Left-breast mammogram, MLO. 33 y/o patient.
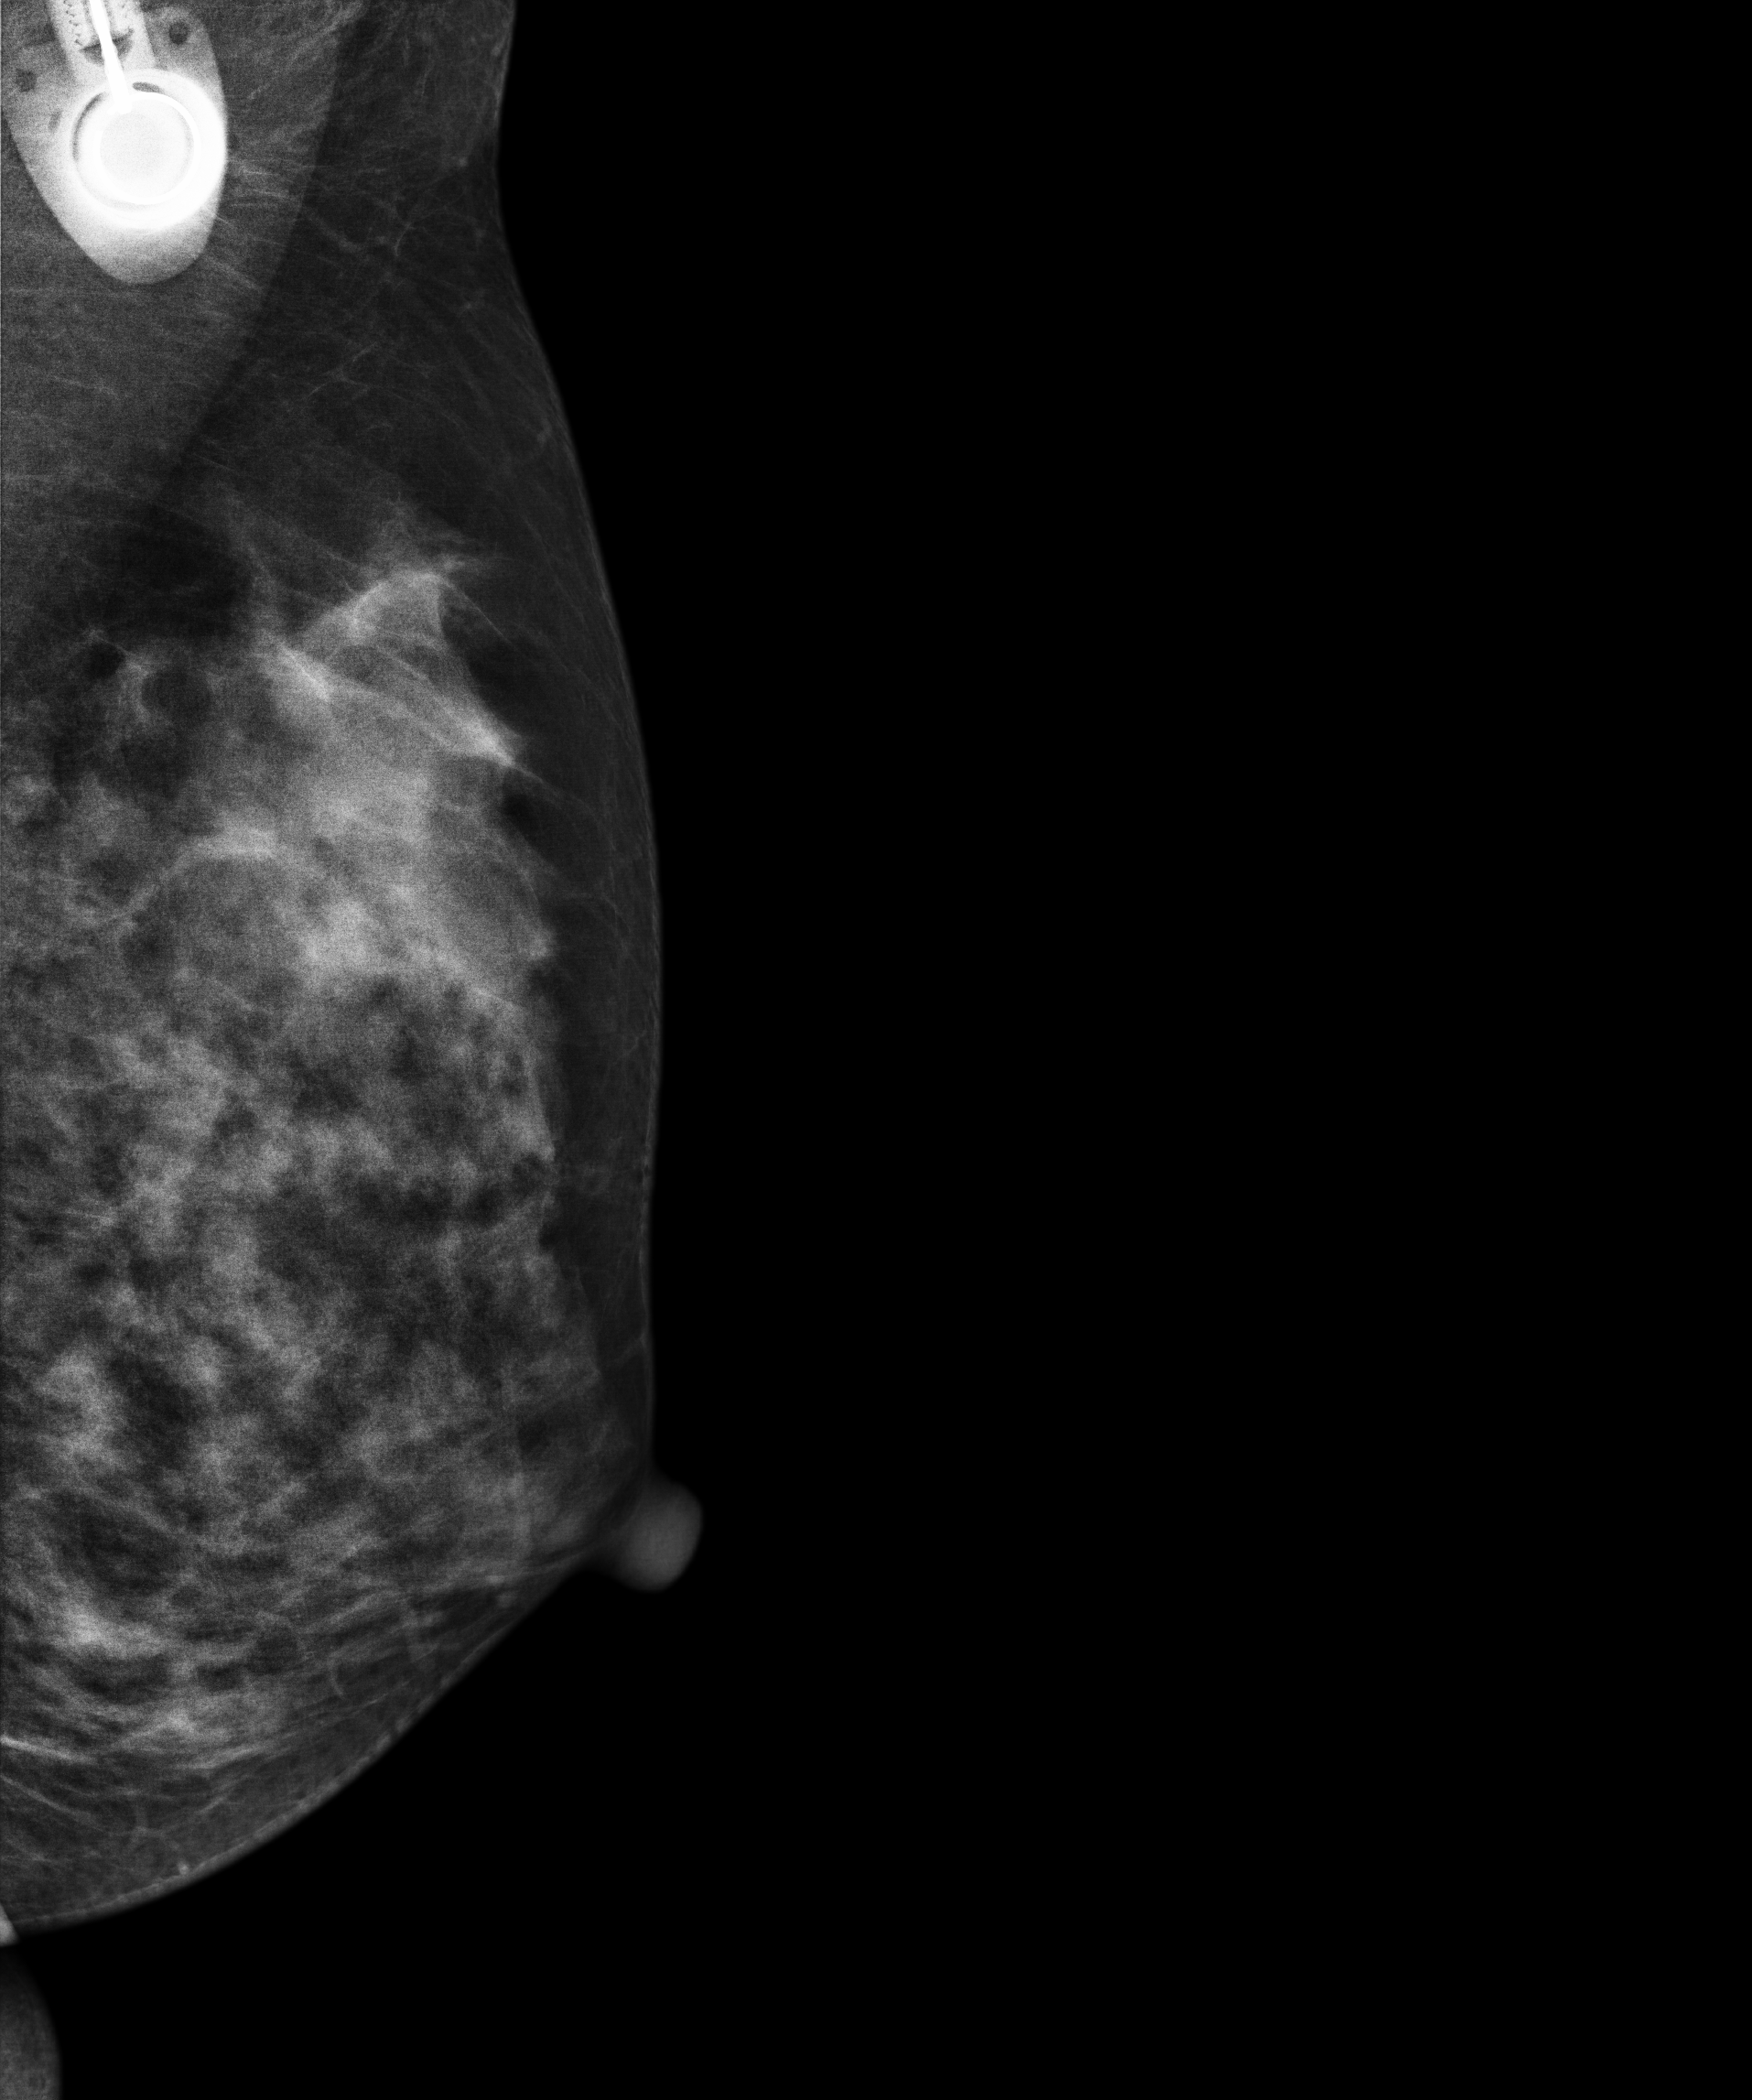
Contralateral breast — no documented abnormality on this side.